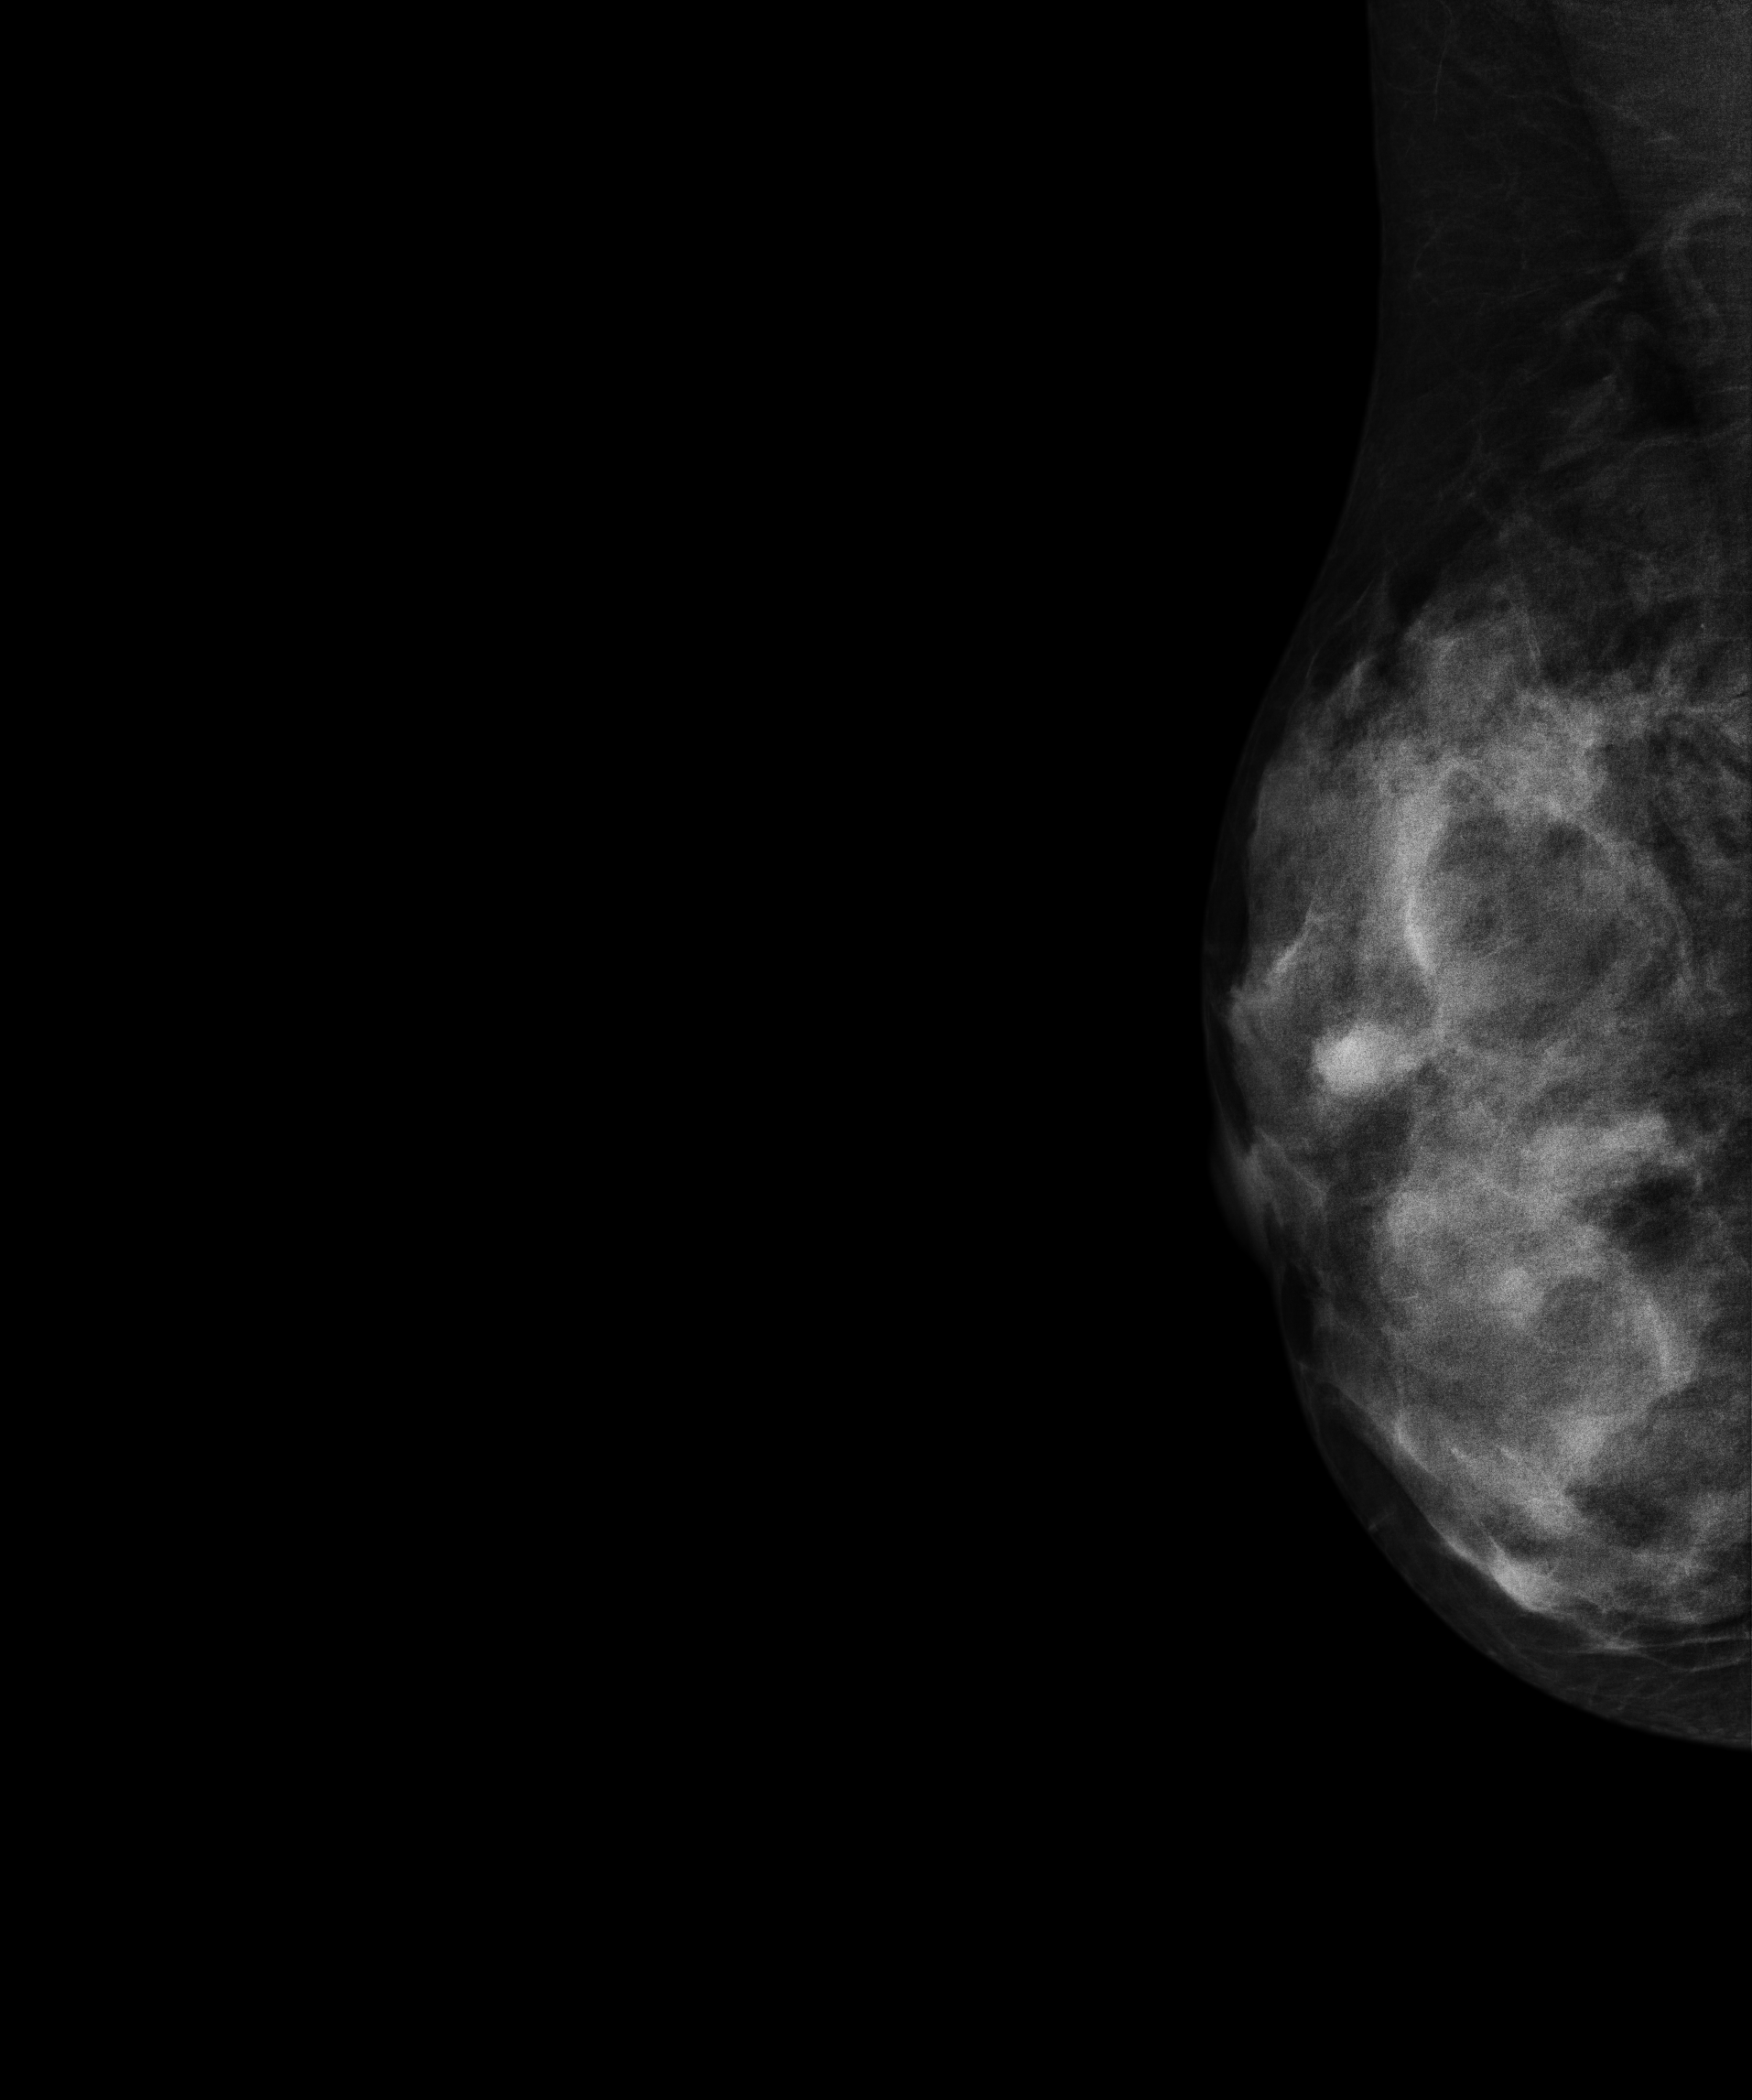
MLO mammogram of the right breast. 47-year-old patient.
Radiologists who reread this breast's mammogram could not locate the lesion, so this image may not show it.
This breast has a mass, histologically confirmed benign.